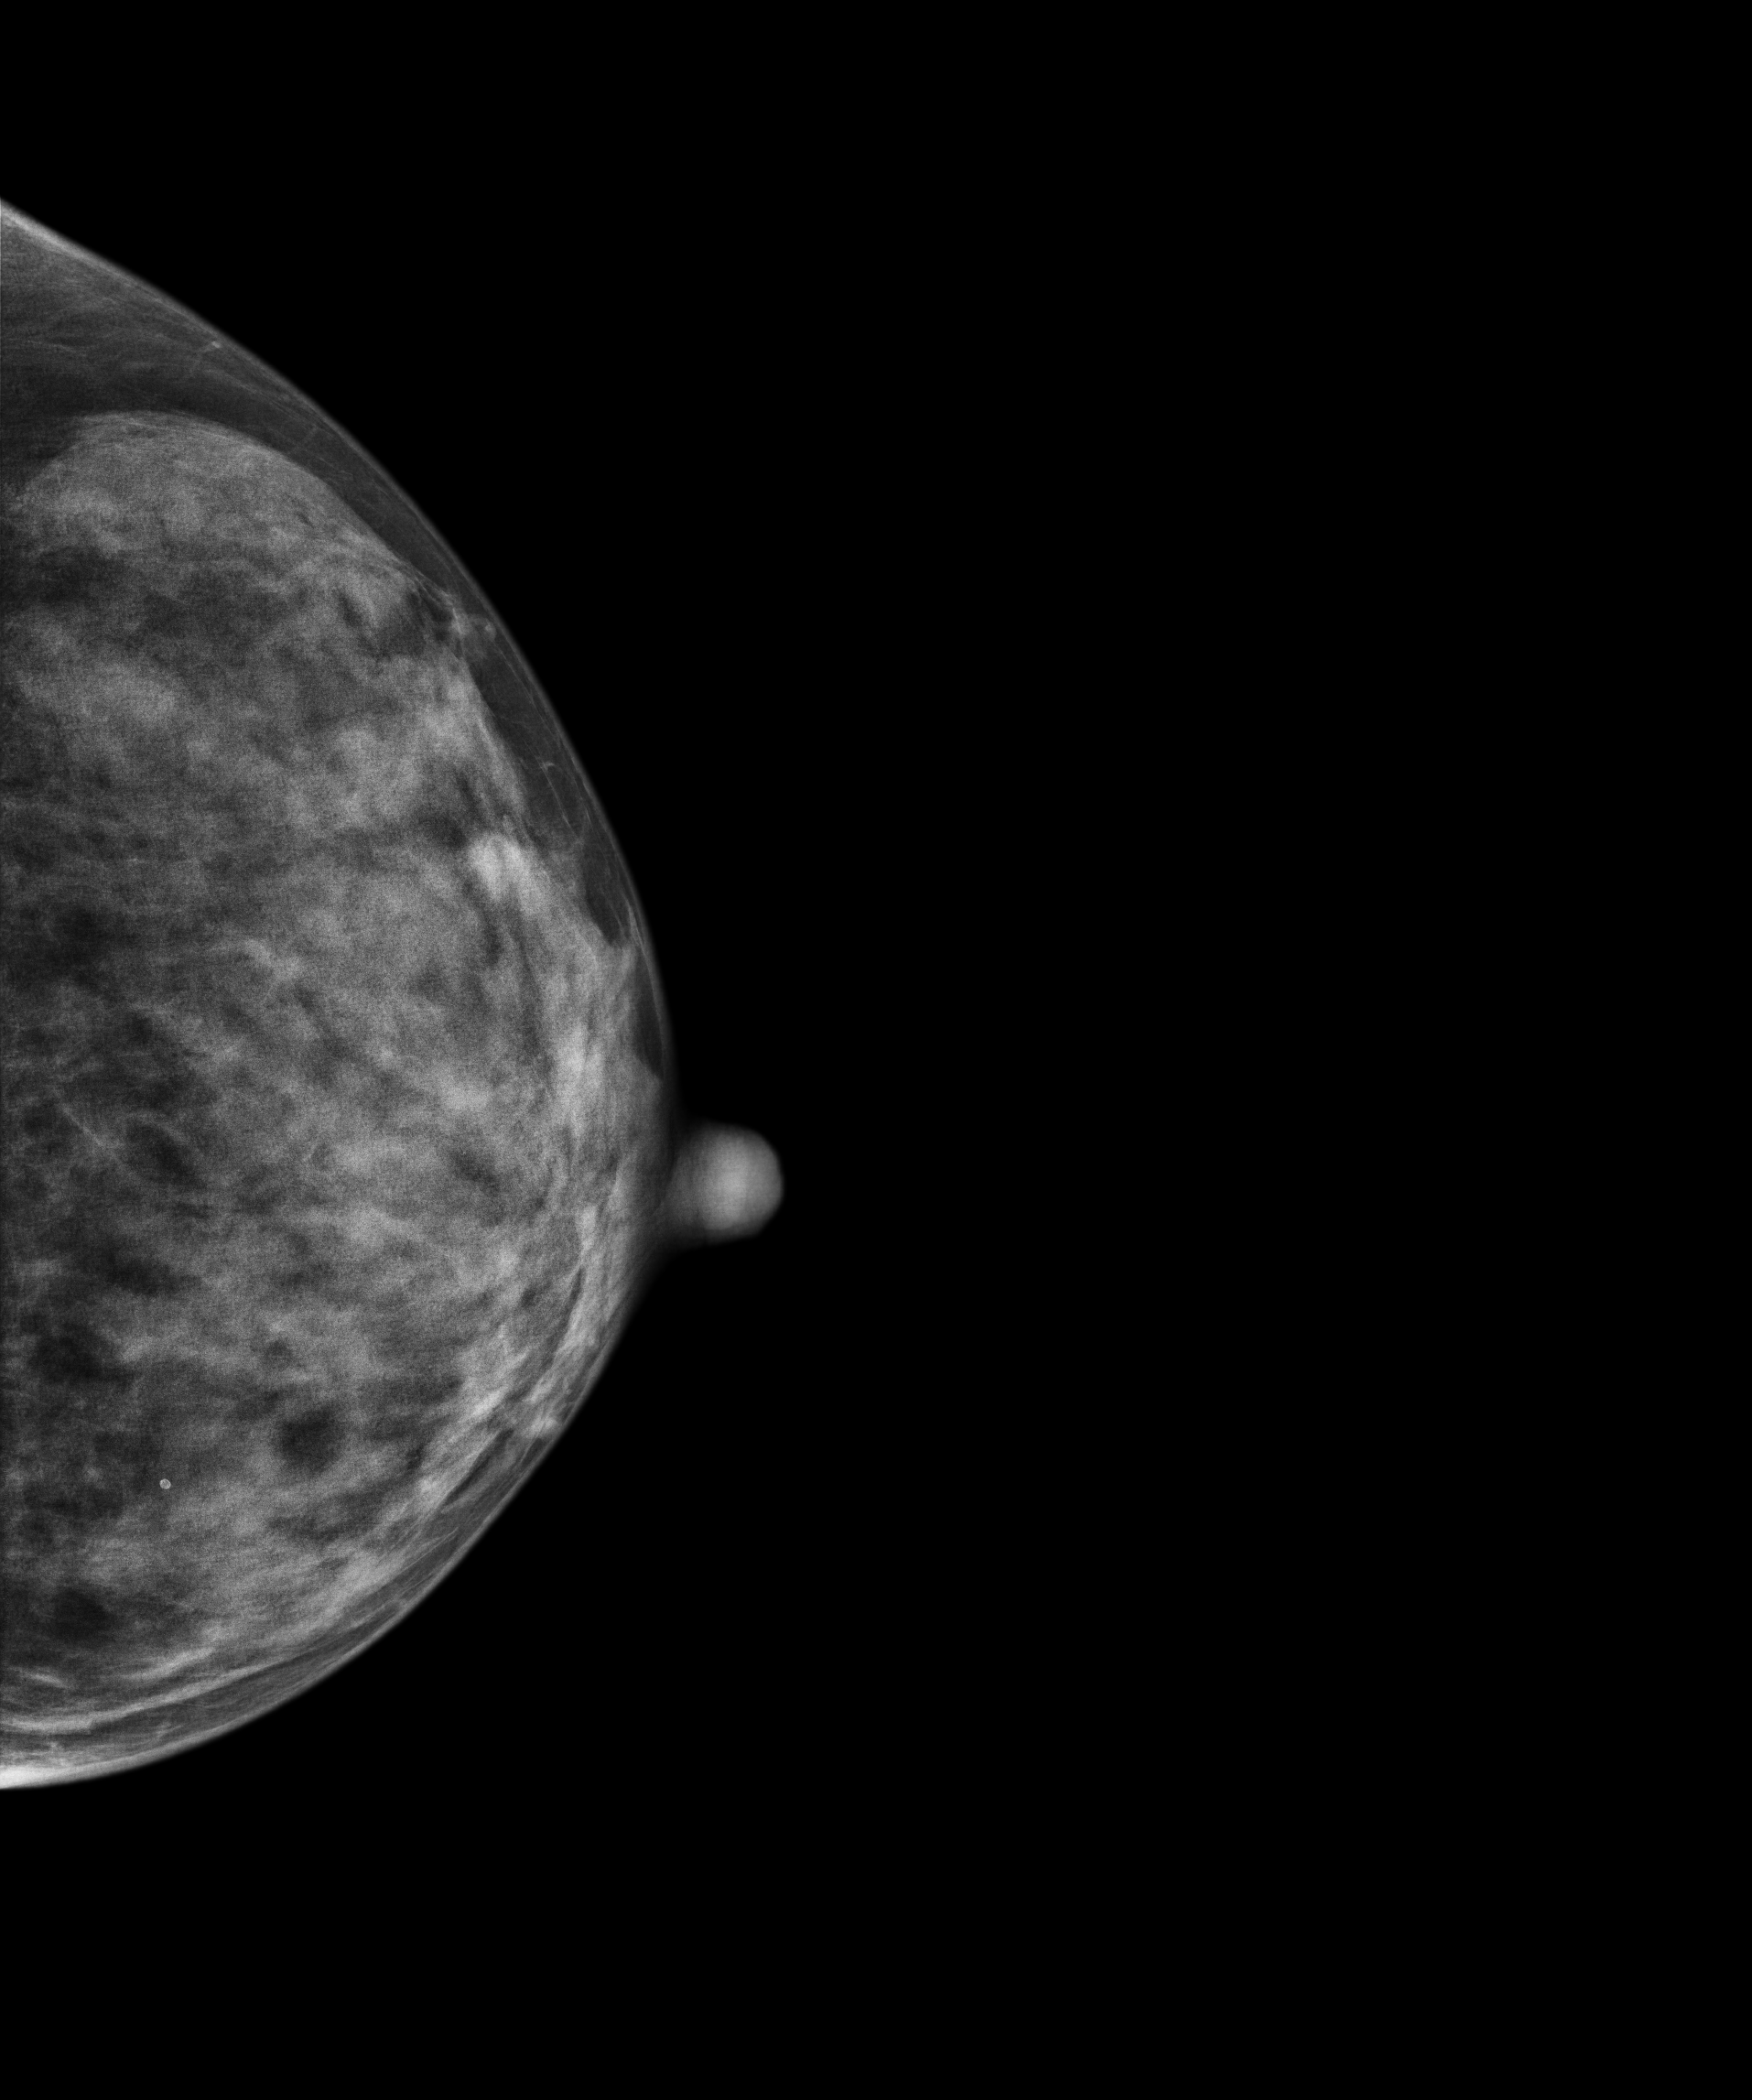
Digital mammography. Left breast, cranio-caudal projection. 46 y/o patient.
Contralateral breast — no documented abnormality on this side.